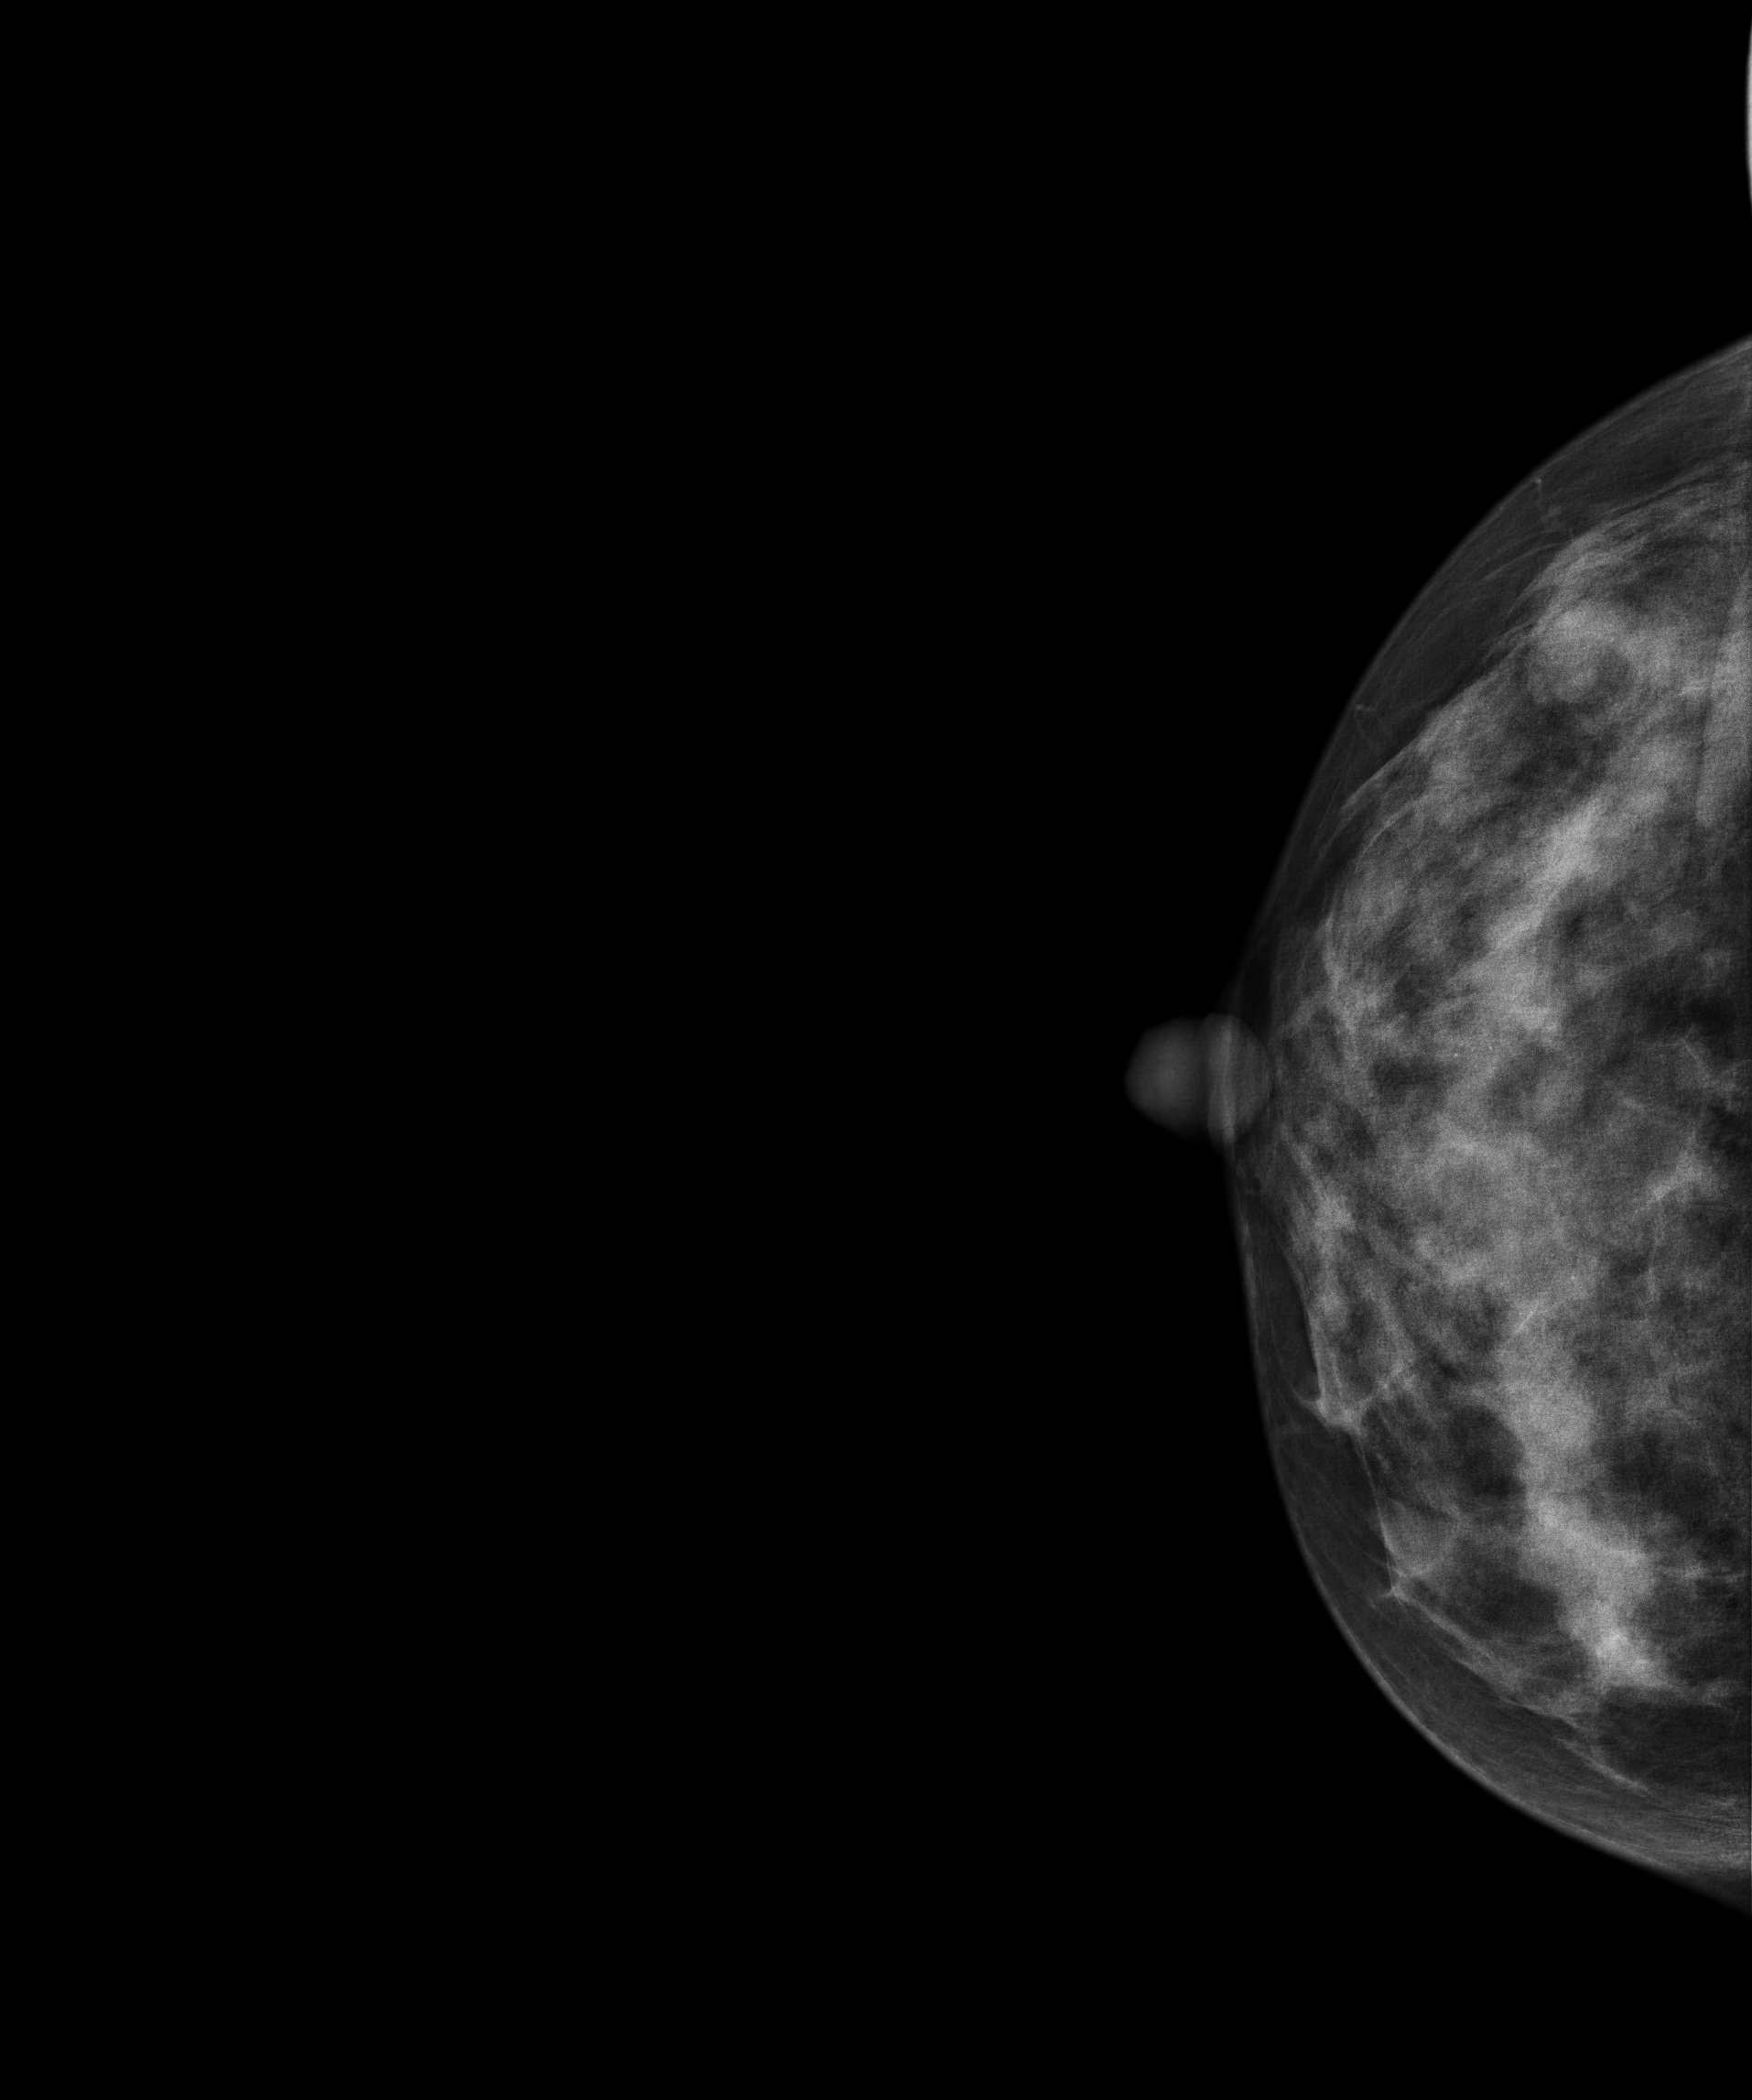
CC mammogram of the right breast. Patient age 38.
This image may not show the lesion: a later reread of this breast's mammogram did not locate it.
This breast has a mass and calcifications, histologically confirmed benign.